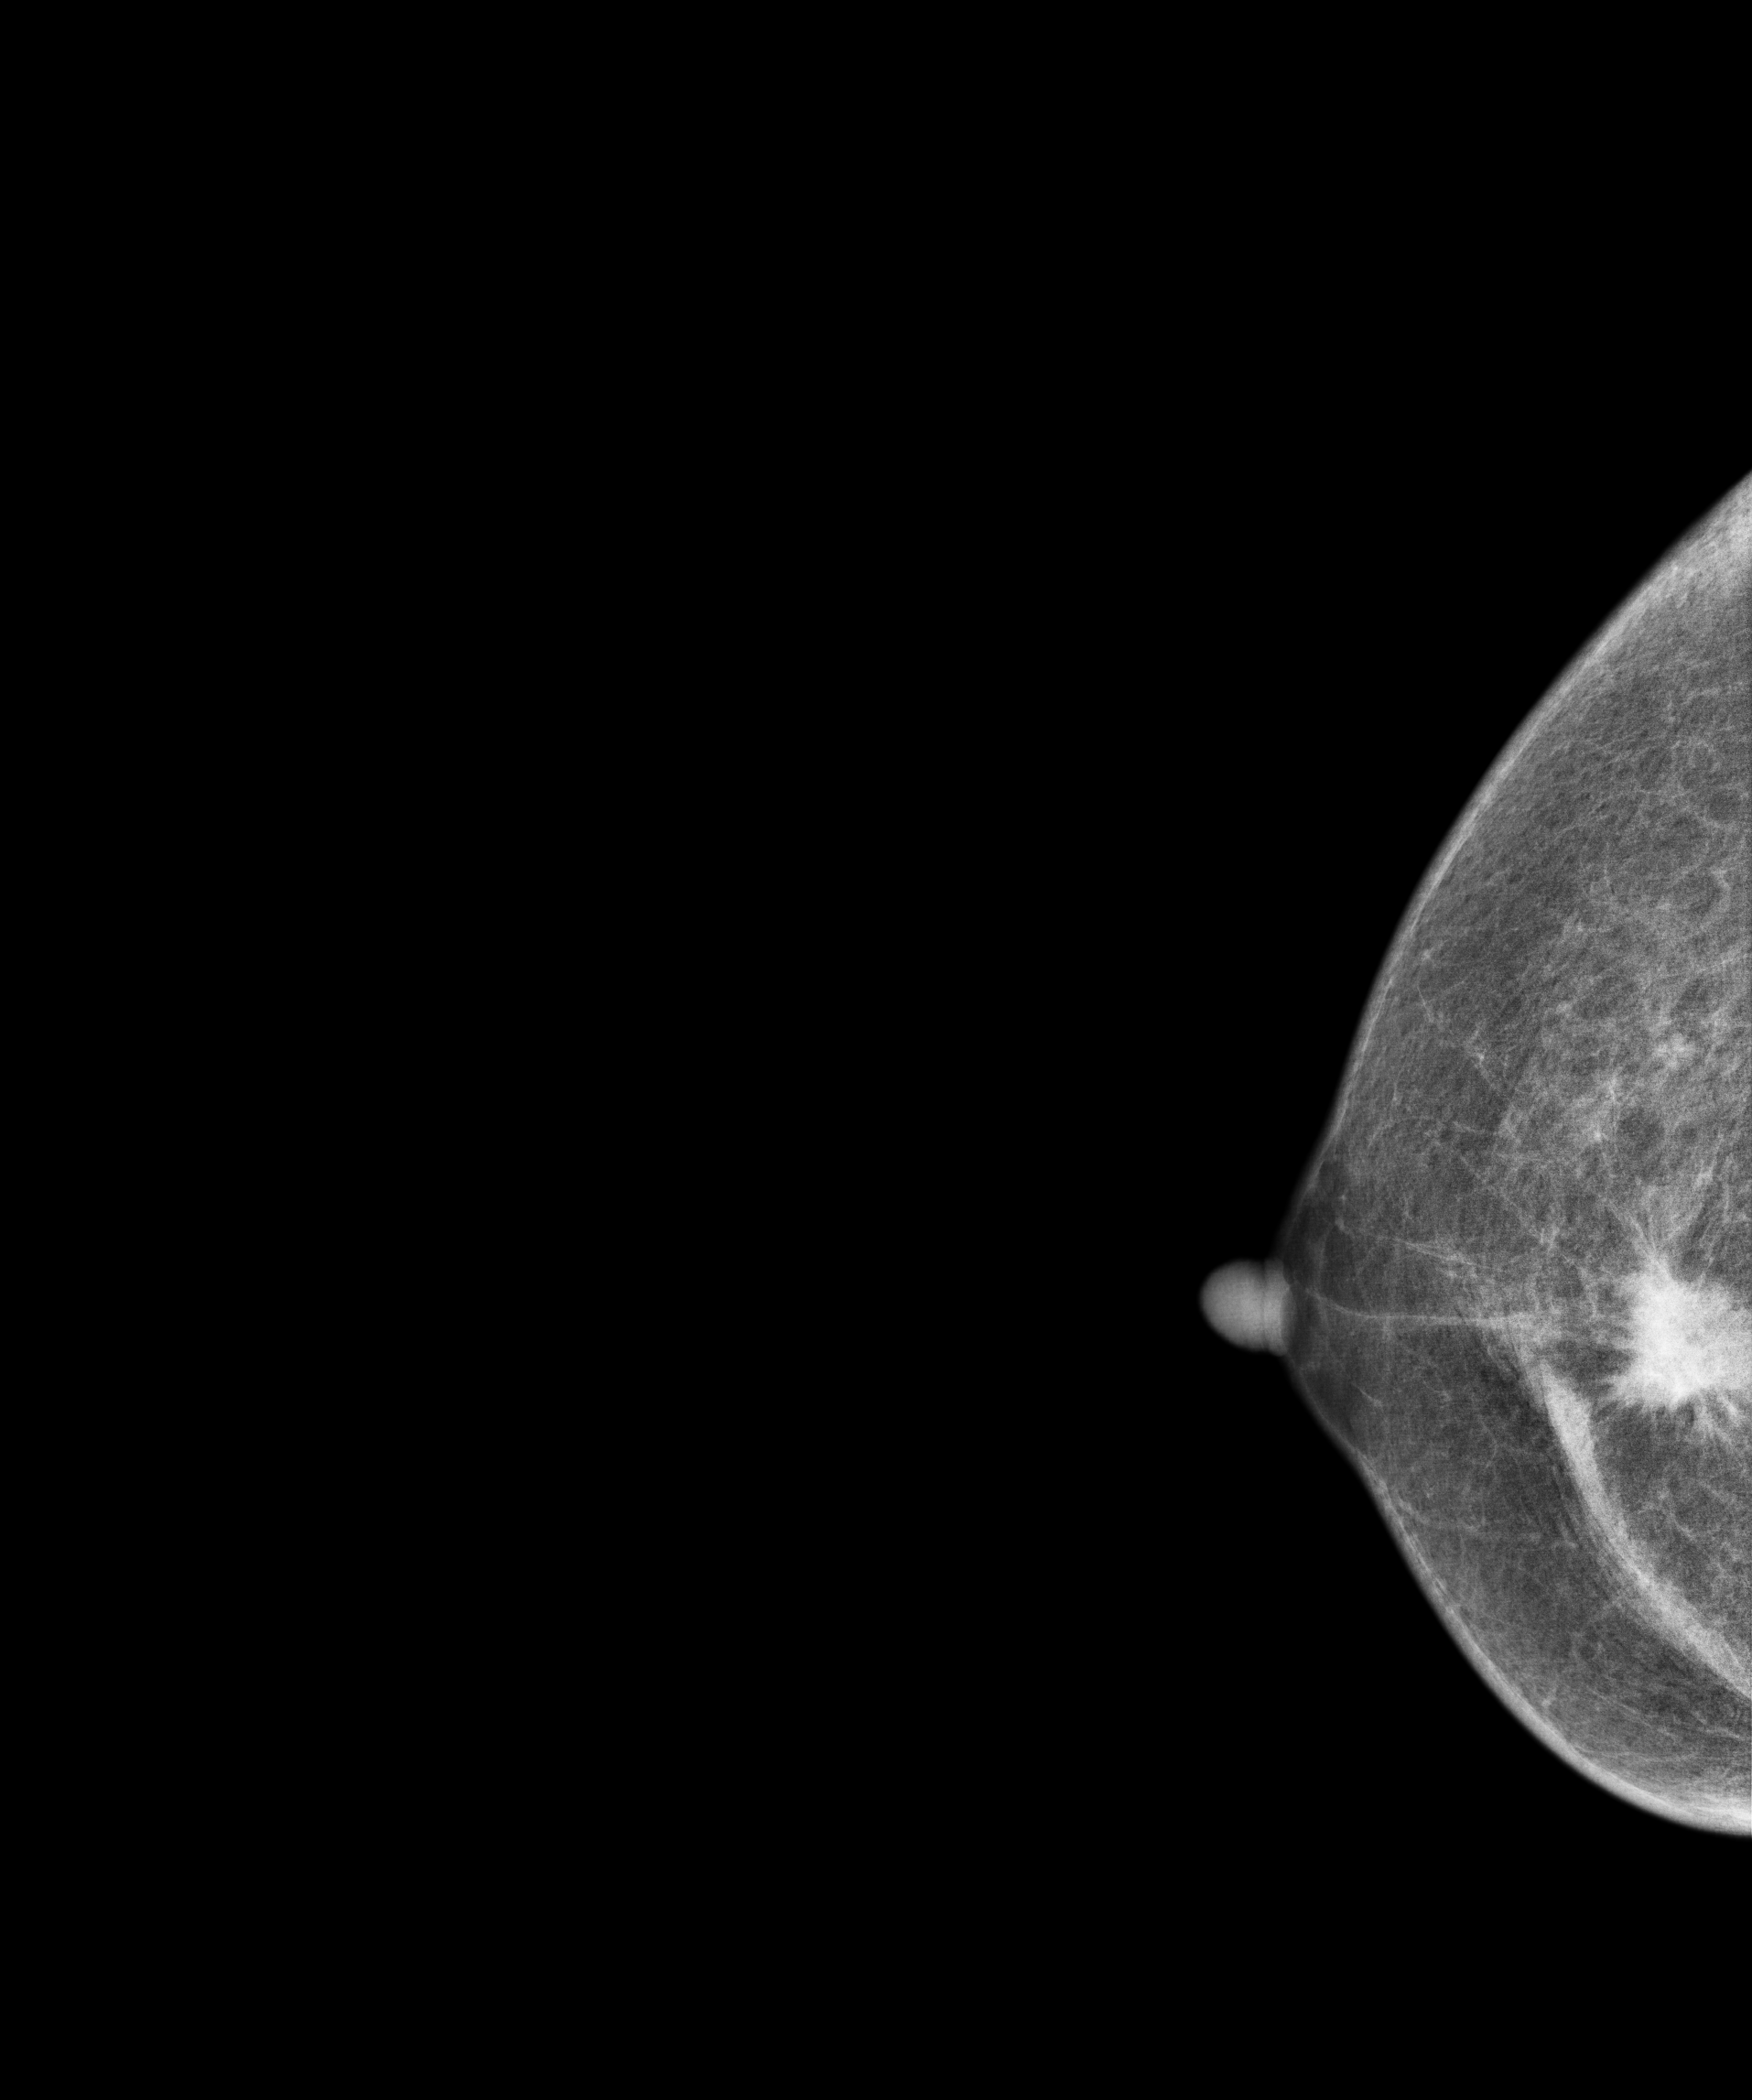
Right-breast mammogram, cranio-caudal. 75-year-old patient.
This breast has a mass, histologically confirmed malignant. Molecular subtype: luminal A.